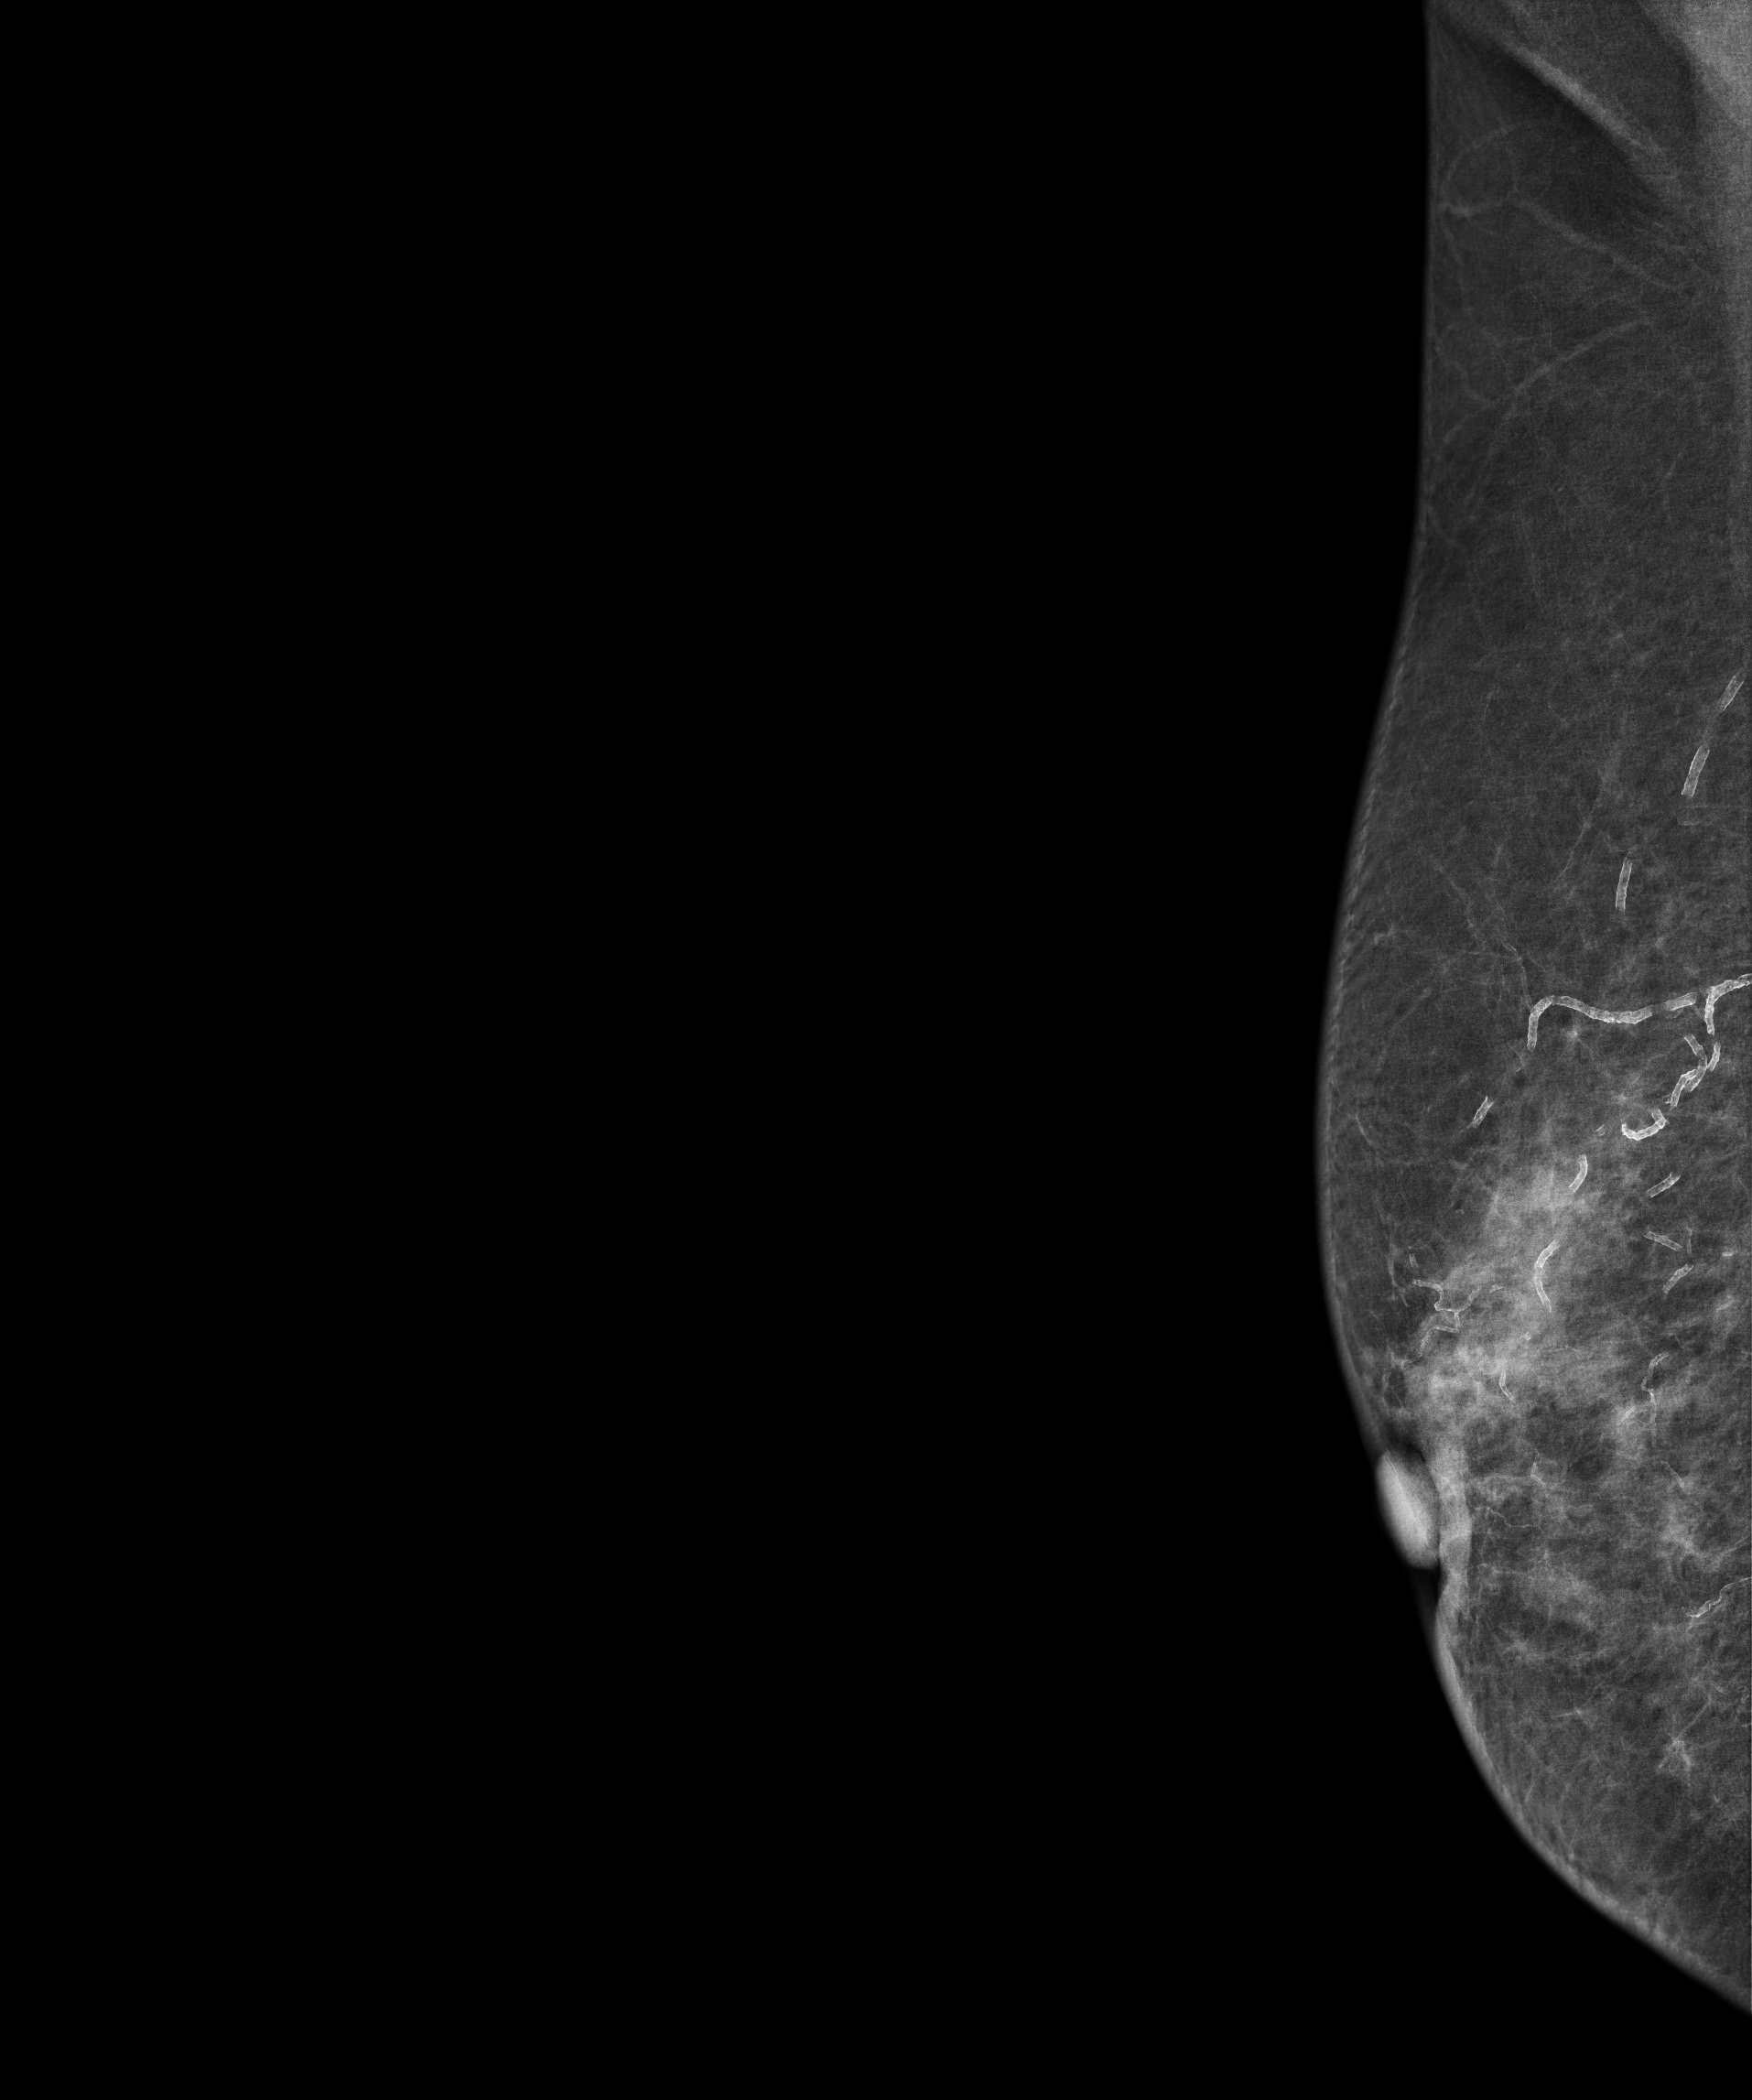
Mammogram, right breast, medio-lateral oblique view. Patient age 73.
This breast has a mass, pathology-confirmed malignant. Molecular subtype: luminal A.